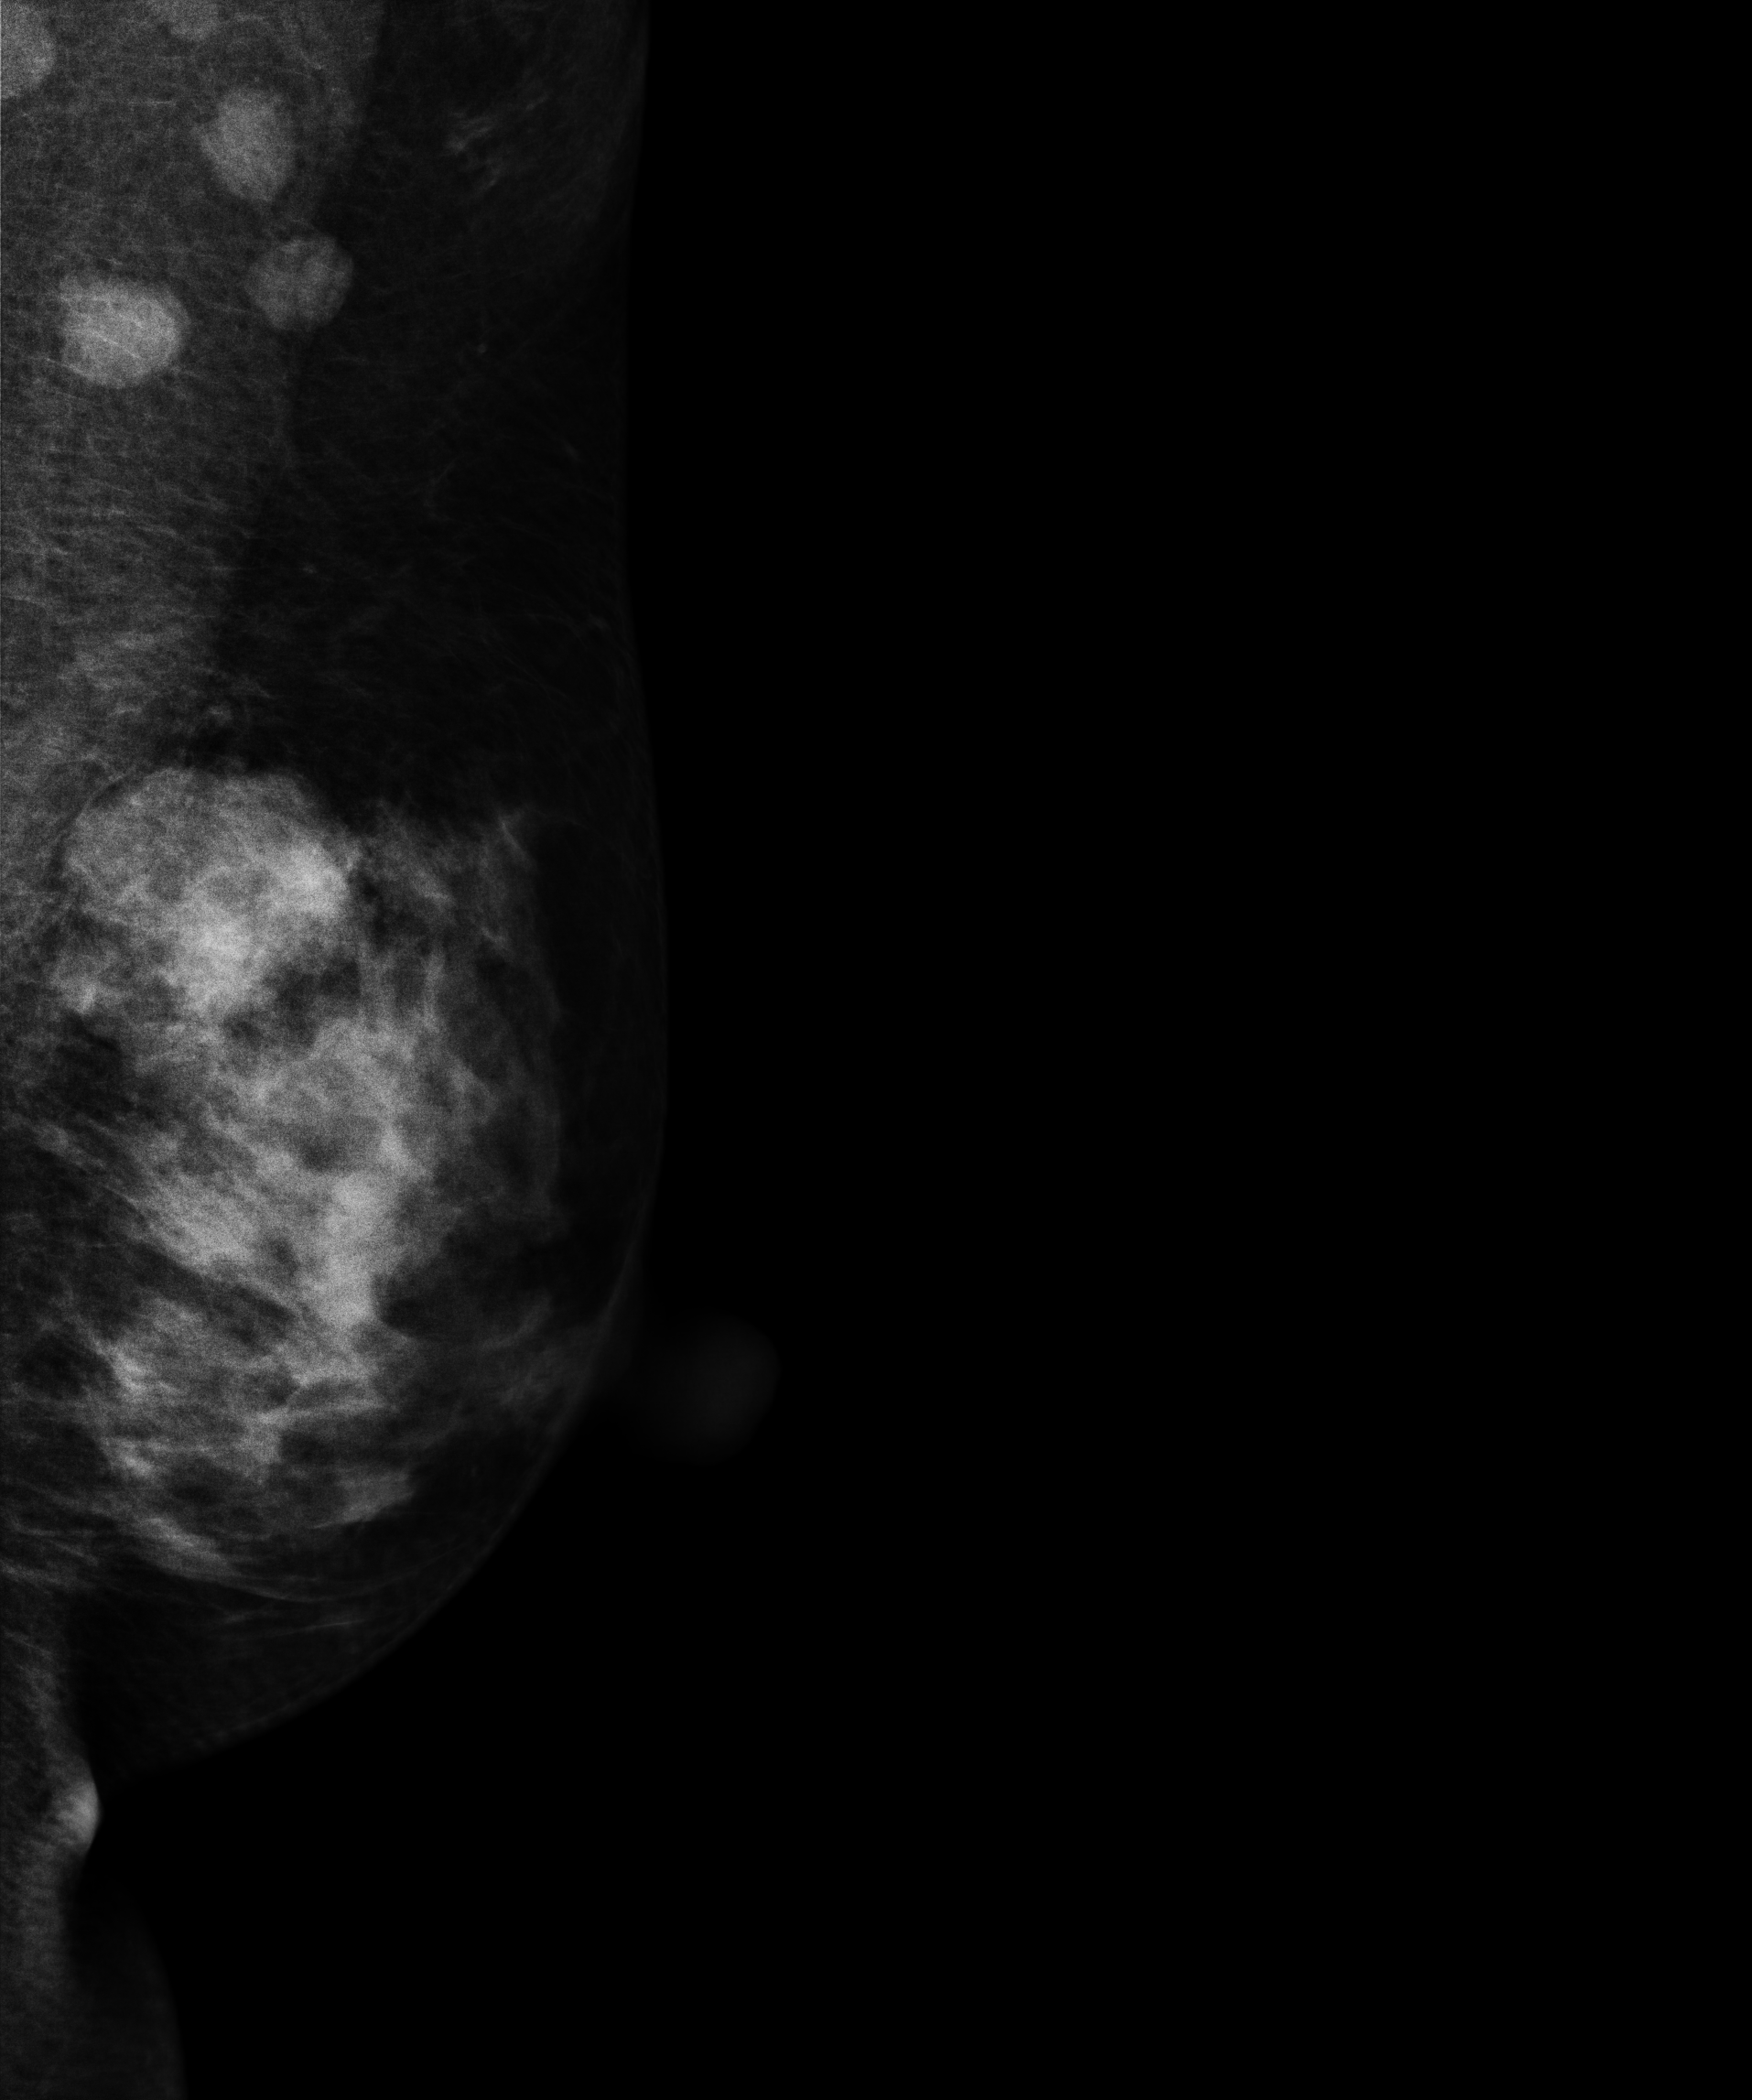
Digital mammography. Left breast, MLO projection. Patient age 46.
This breast has a mass, biopsy-proven malignant. Molecular subtype: triple-negative.